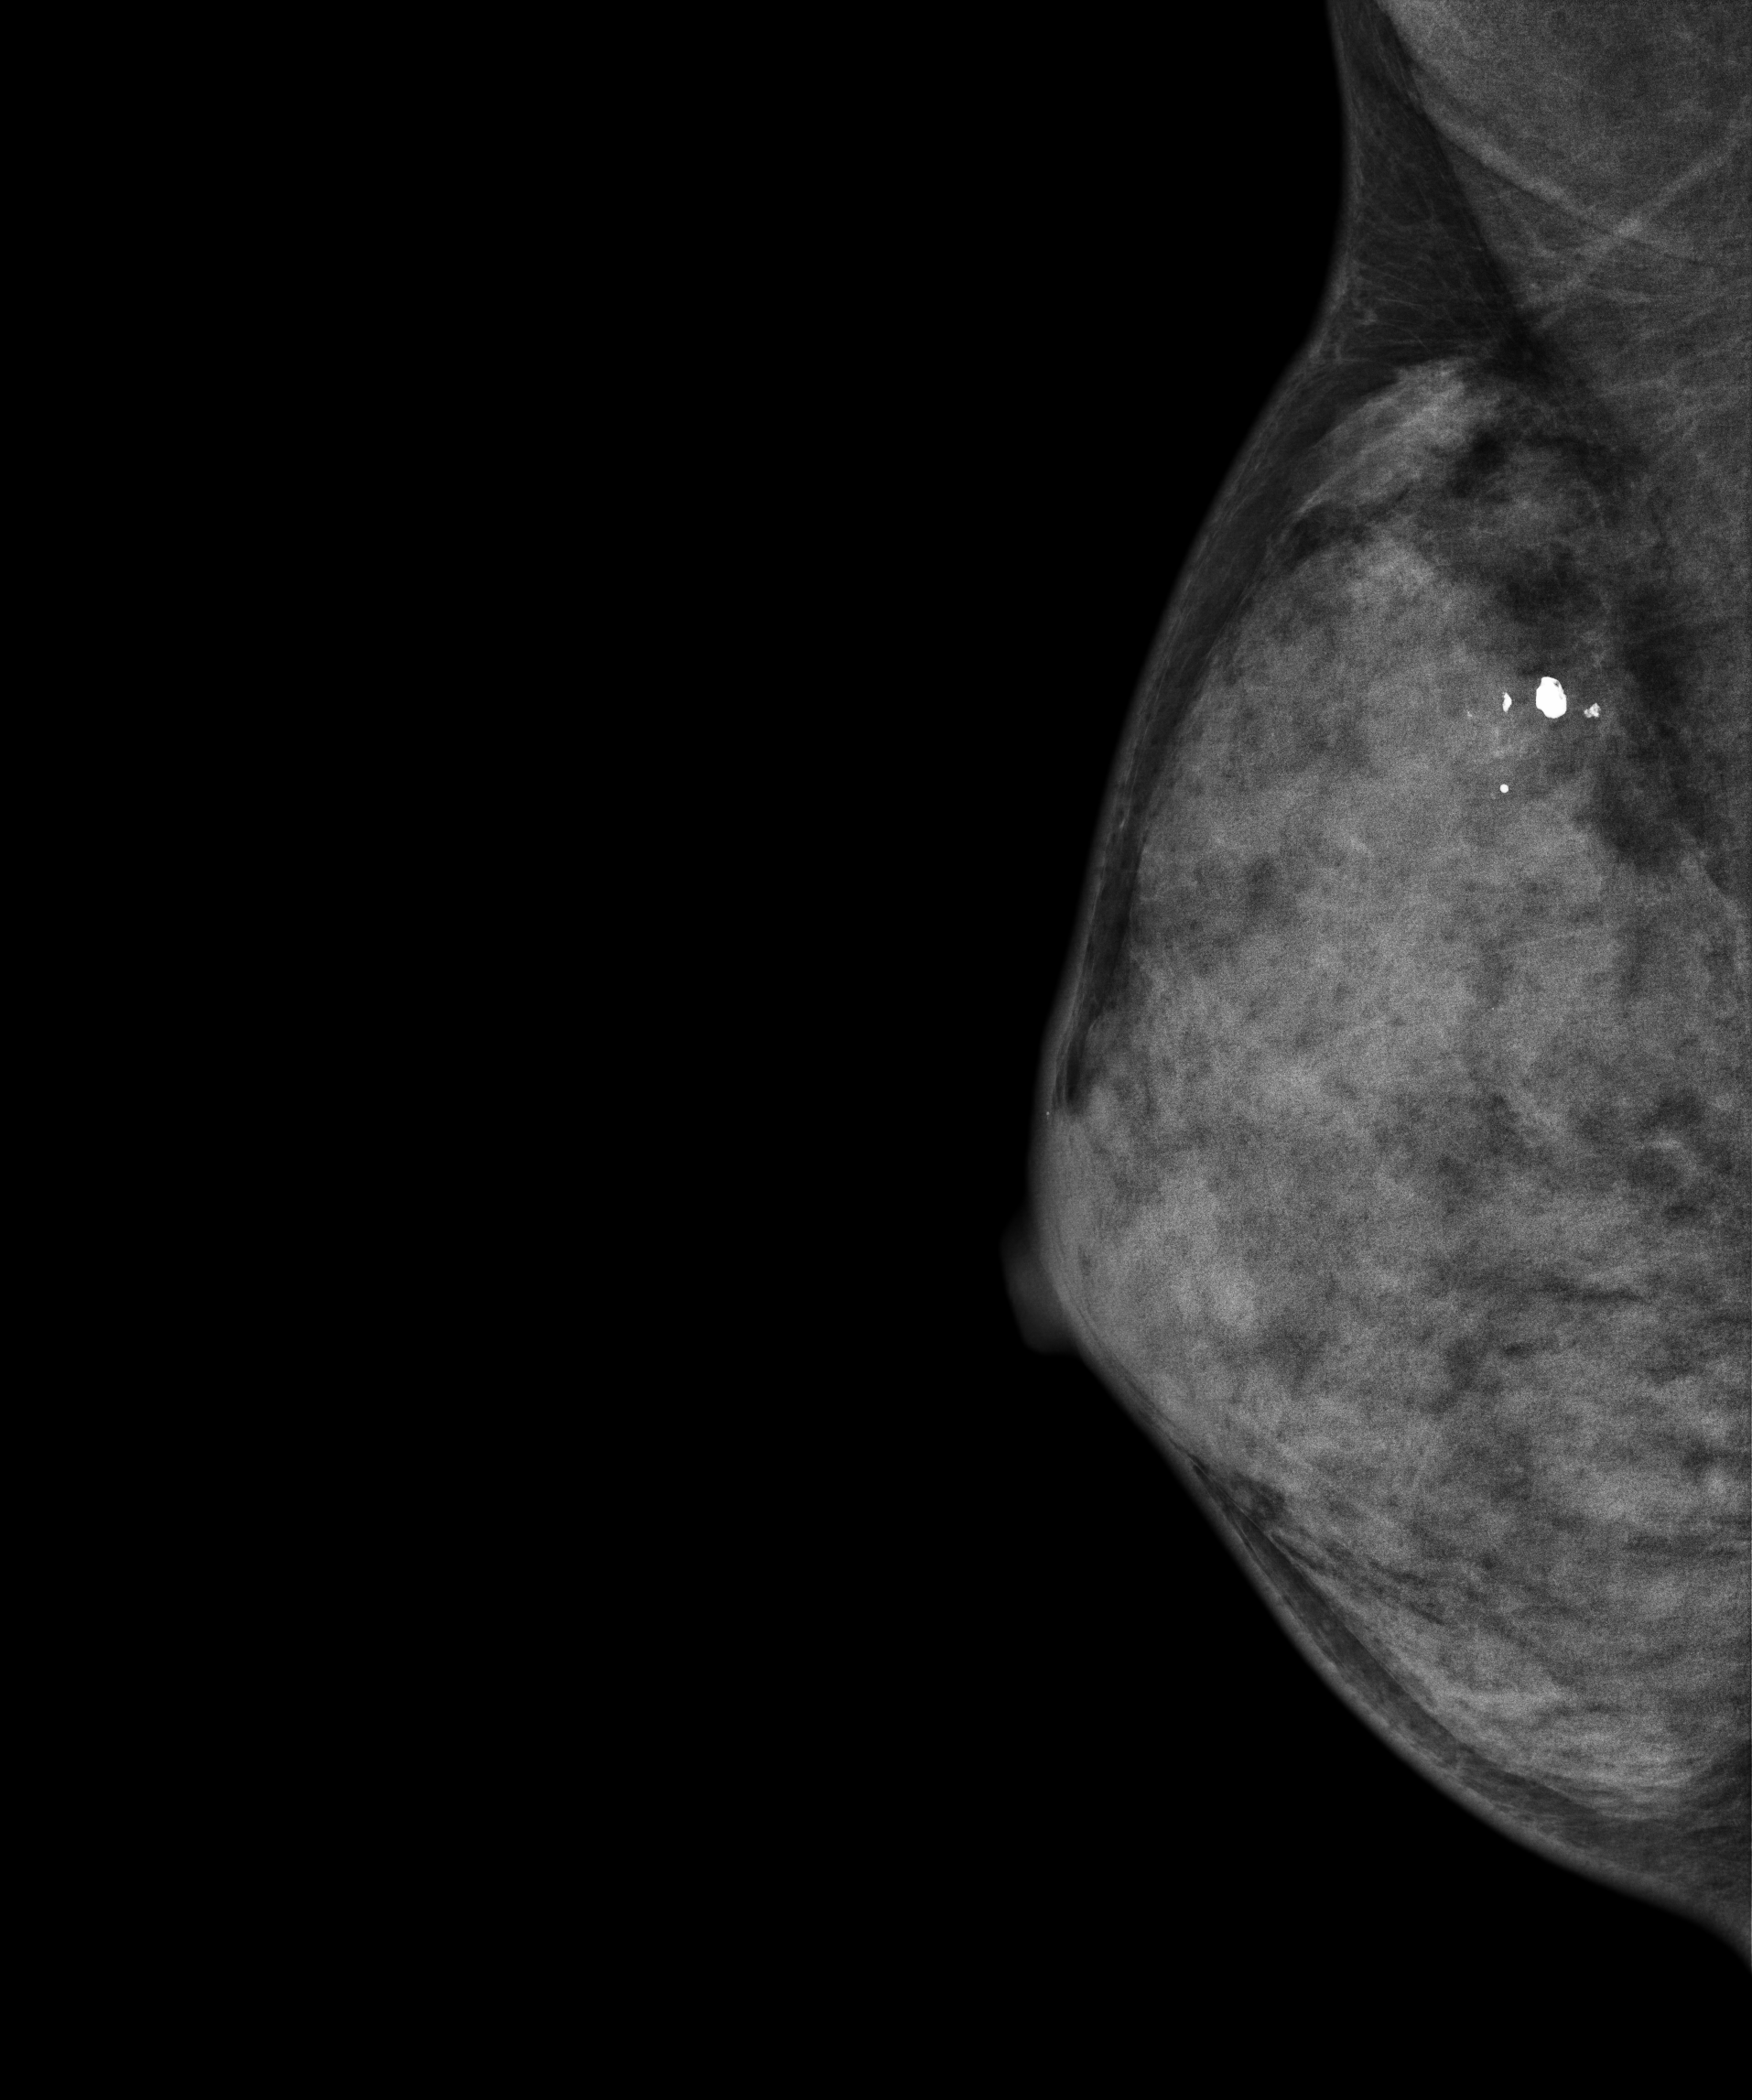
Right-breast mammogram, MLO. 50-year-old patient.
This breast has a mass, pathology-confirmed benign.